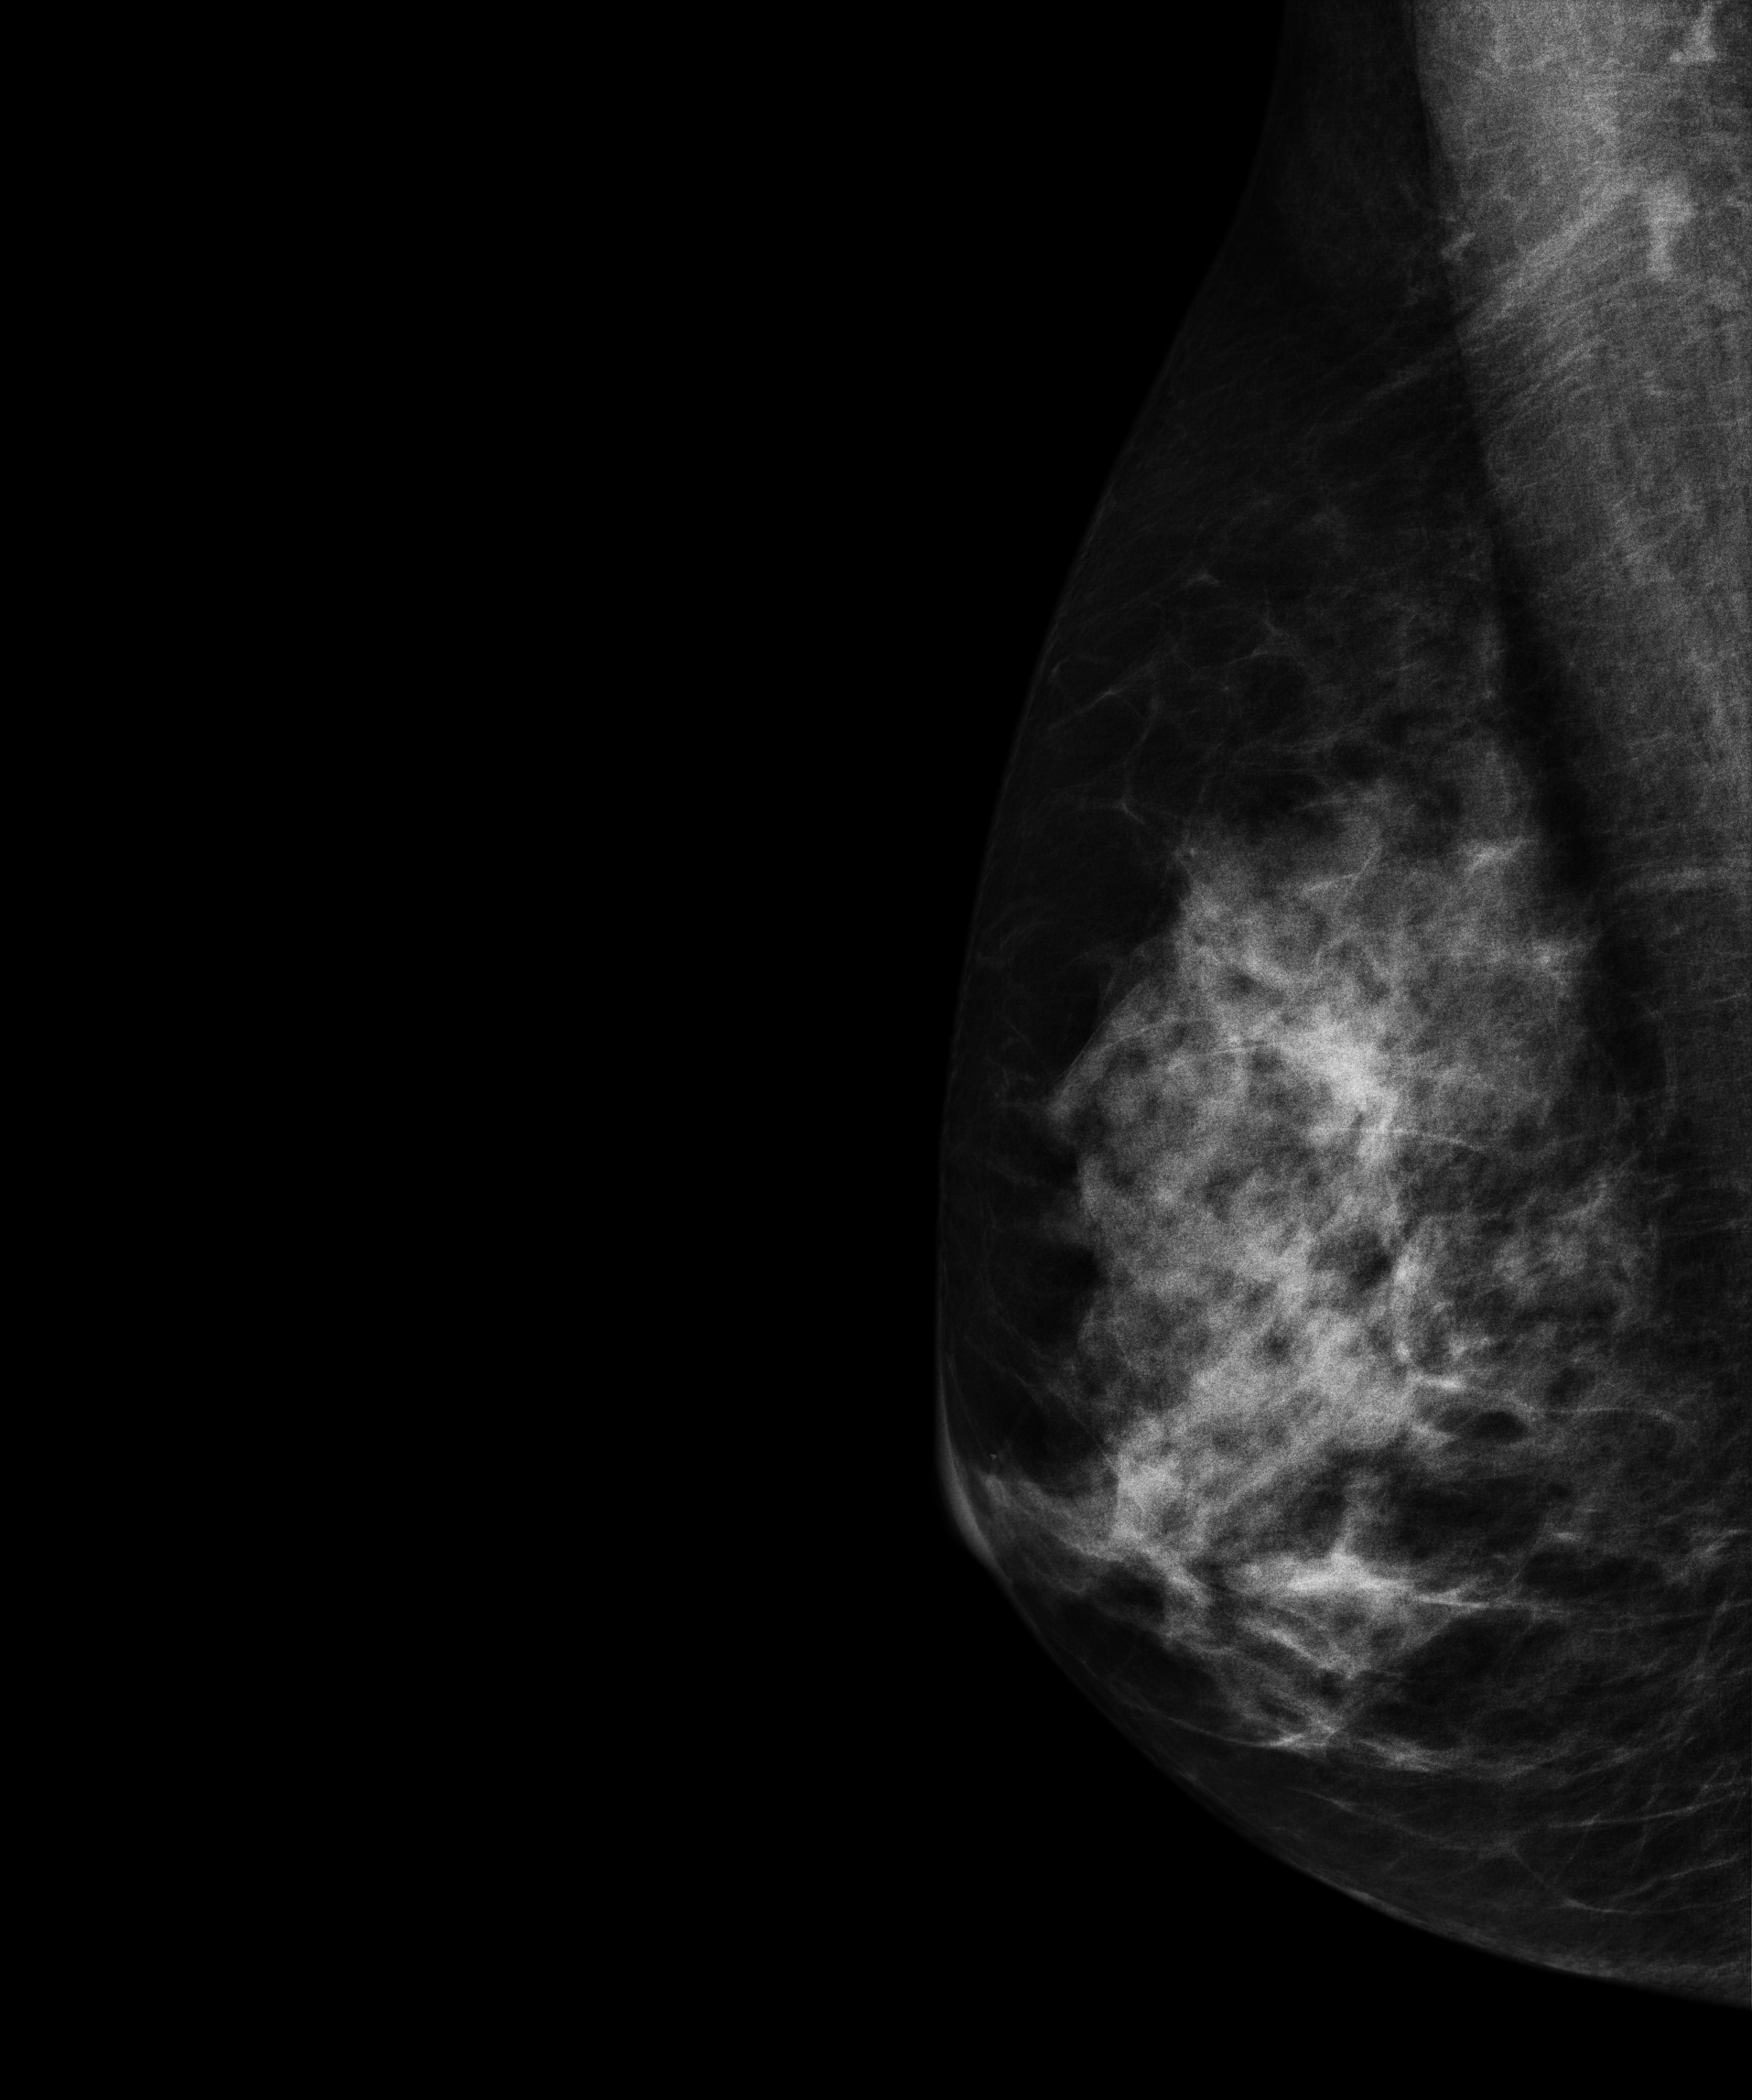
Right-breast mammogram, medio-lateral oblique. Patient age 56.
Contralateral breast — no documented abnormality on this side.